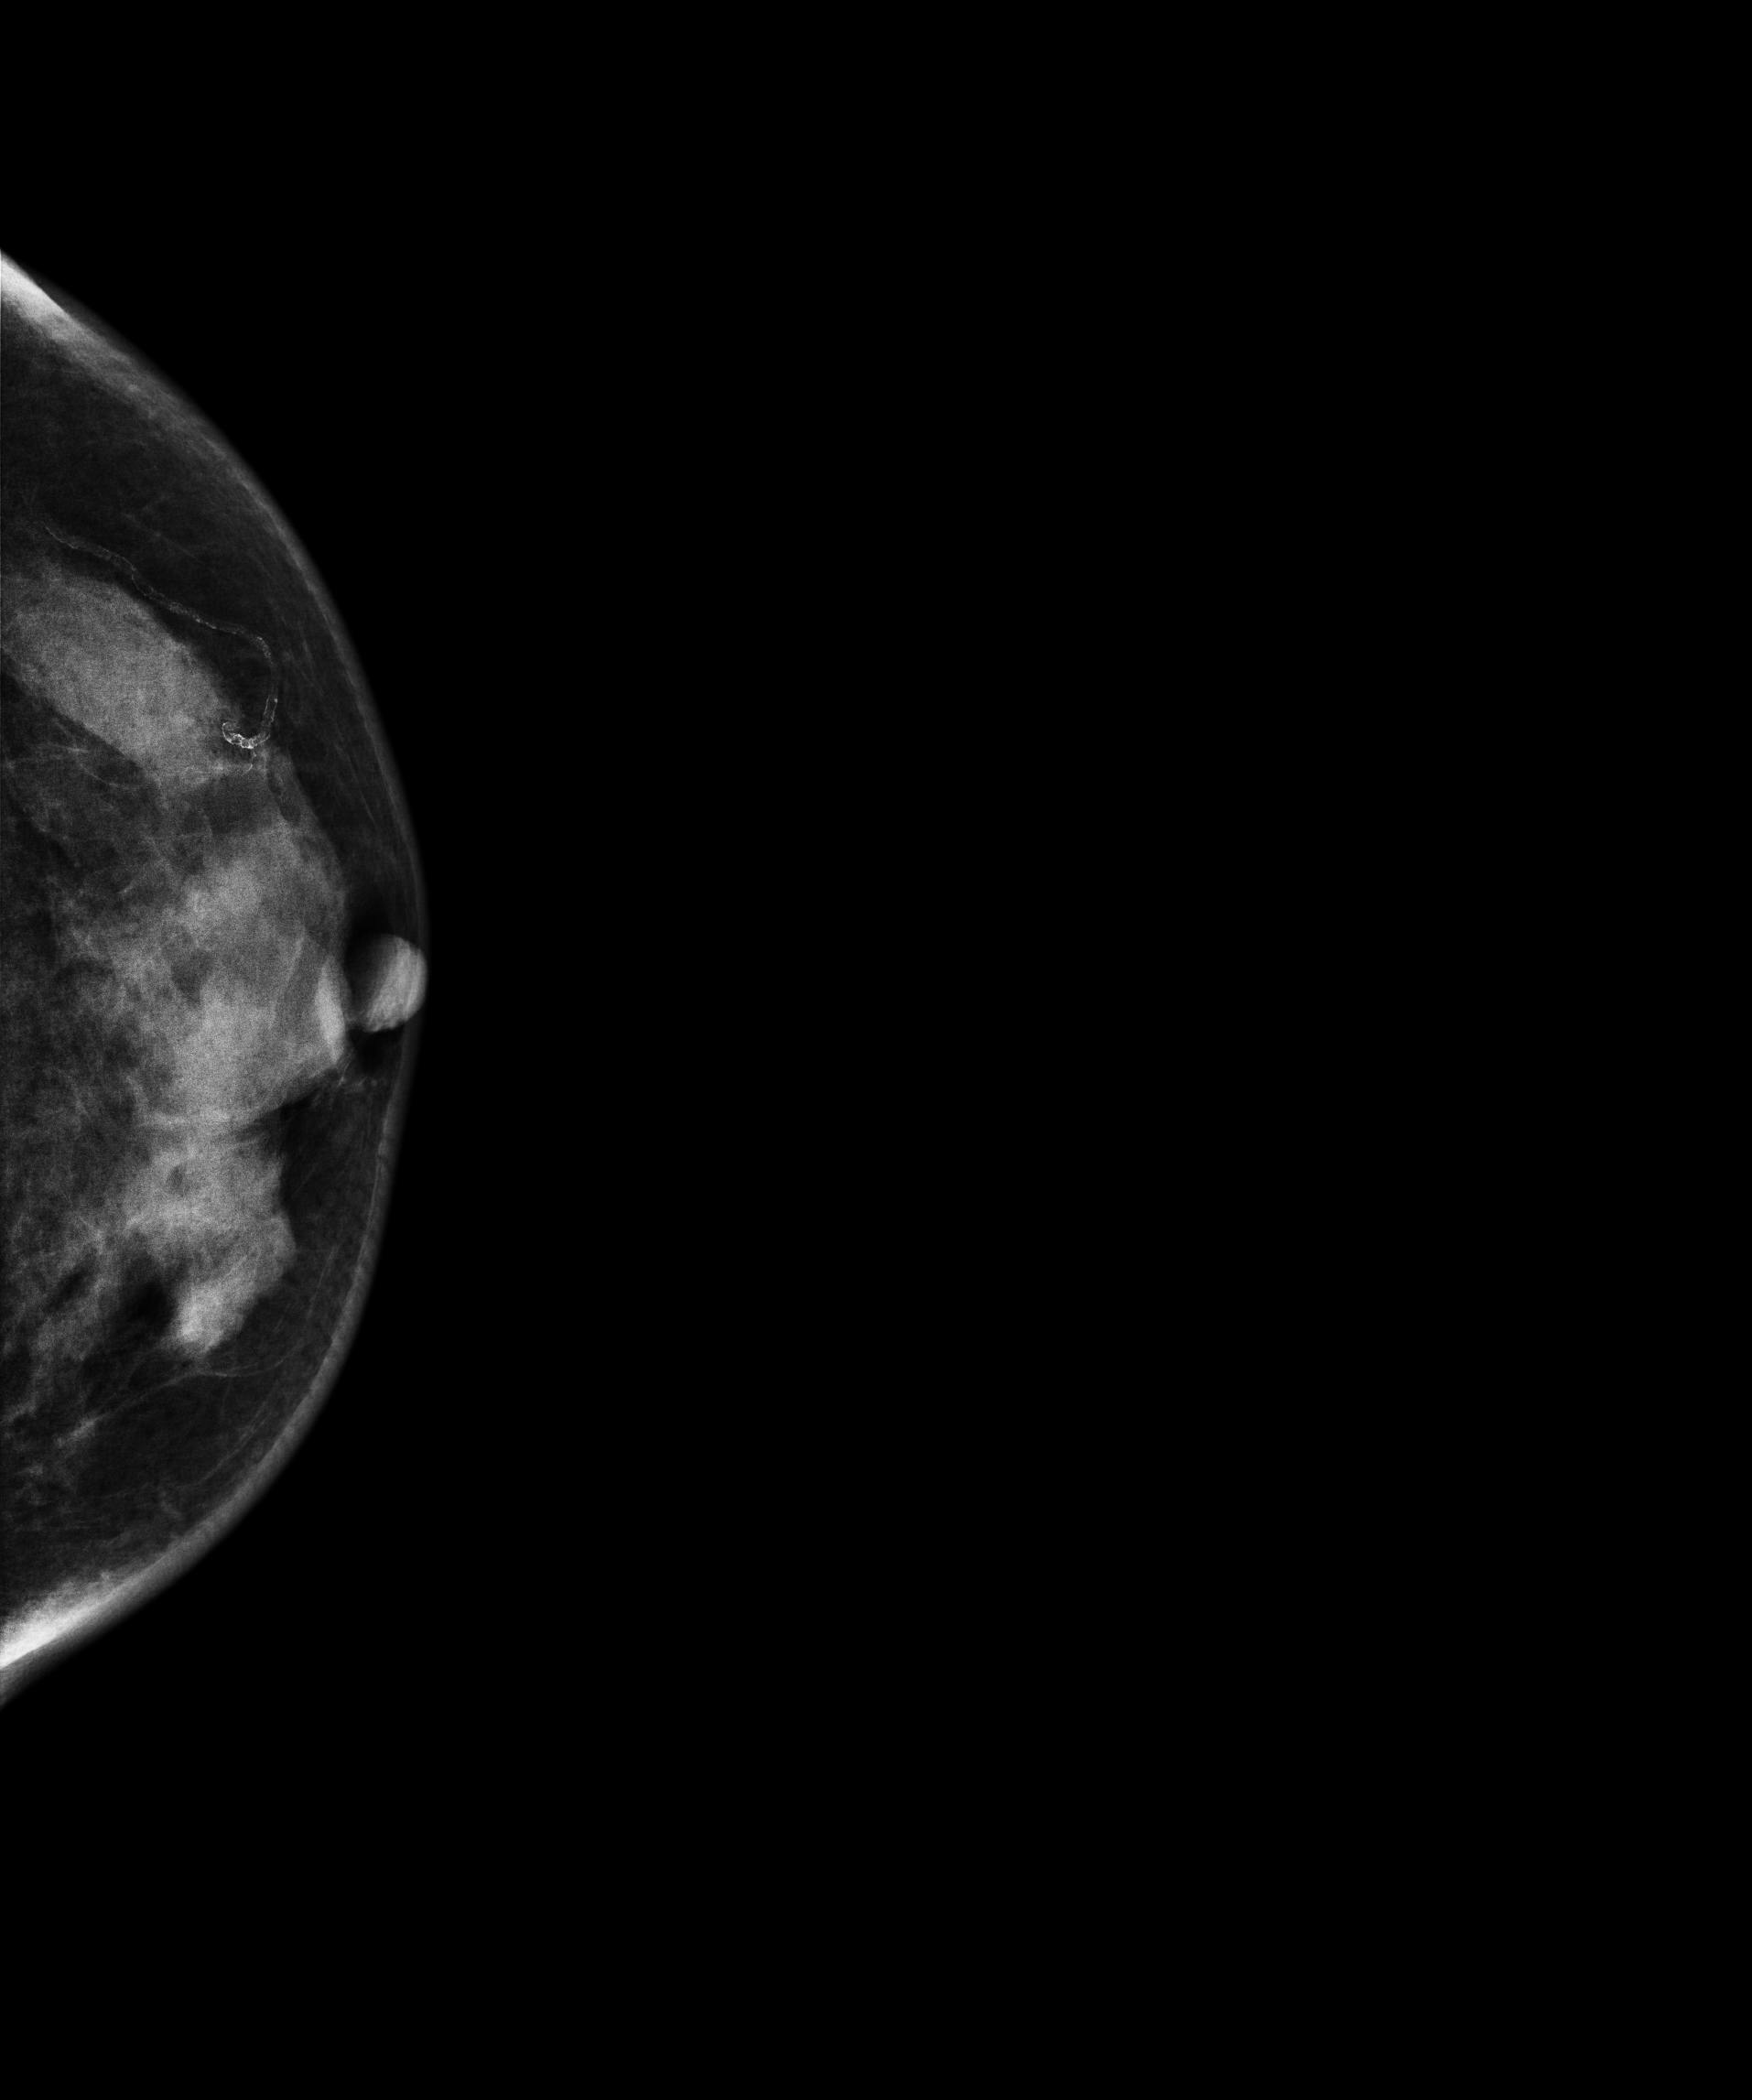
Mammogram — left CC. 63-year-old patient.
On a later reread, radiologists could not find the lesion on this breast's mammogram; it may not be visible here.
This breast has a mass, histologically confirmed benign.